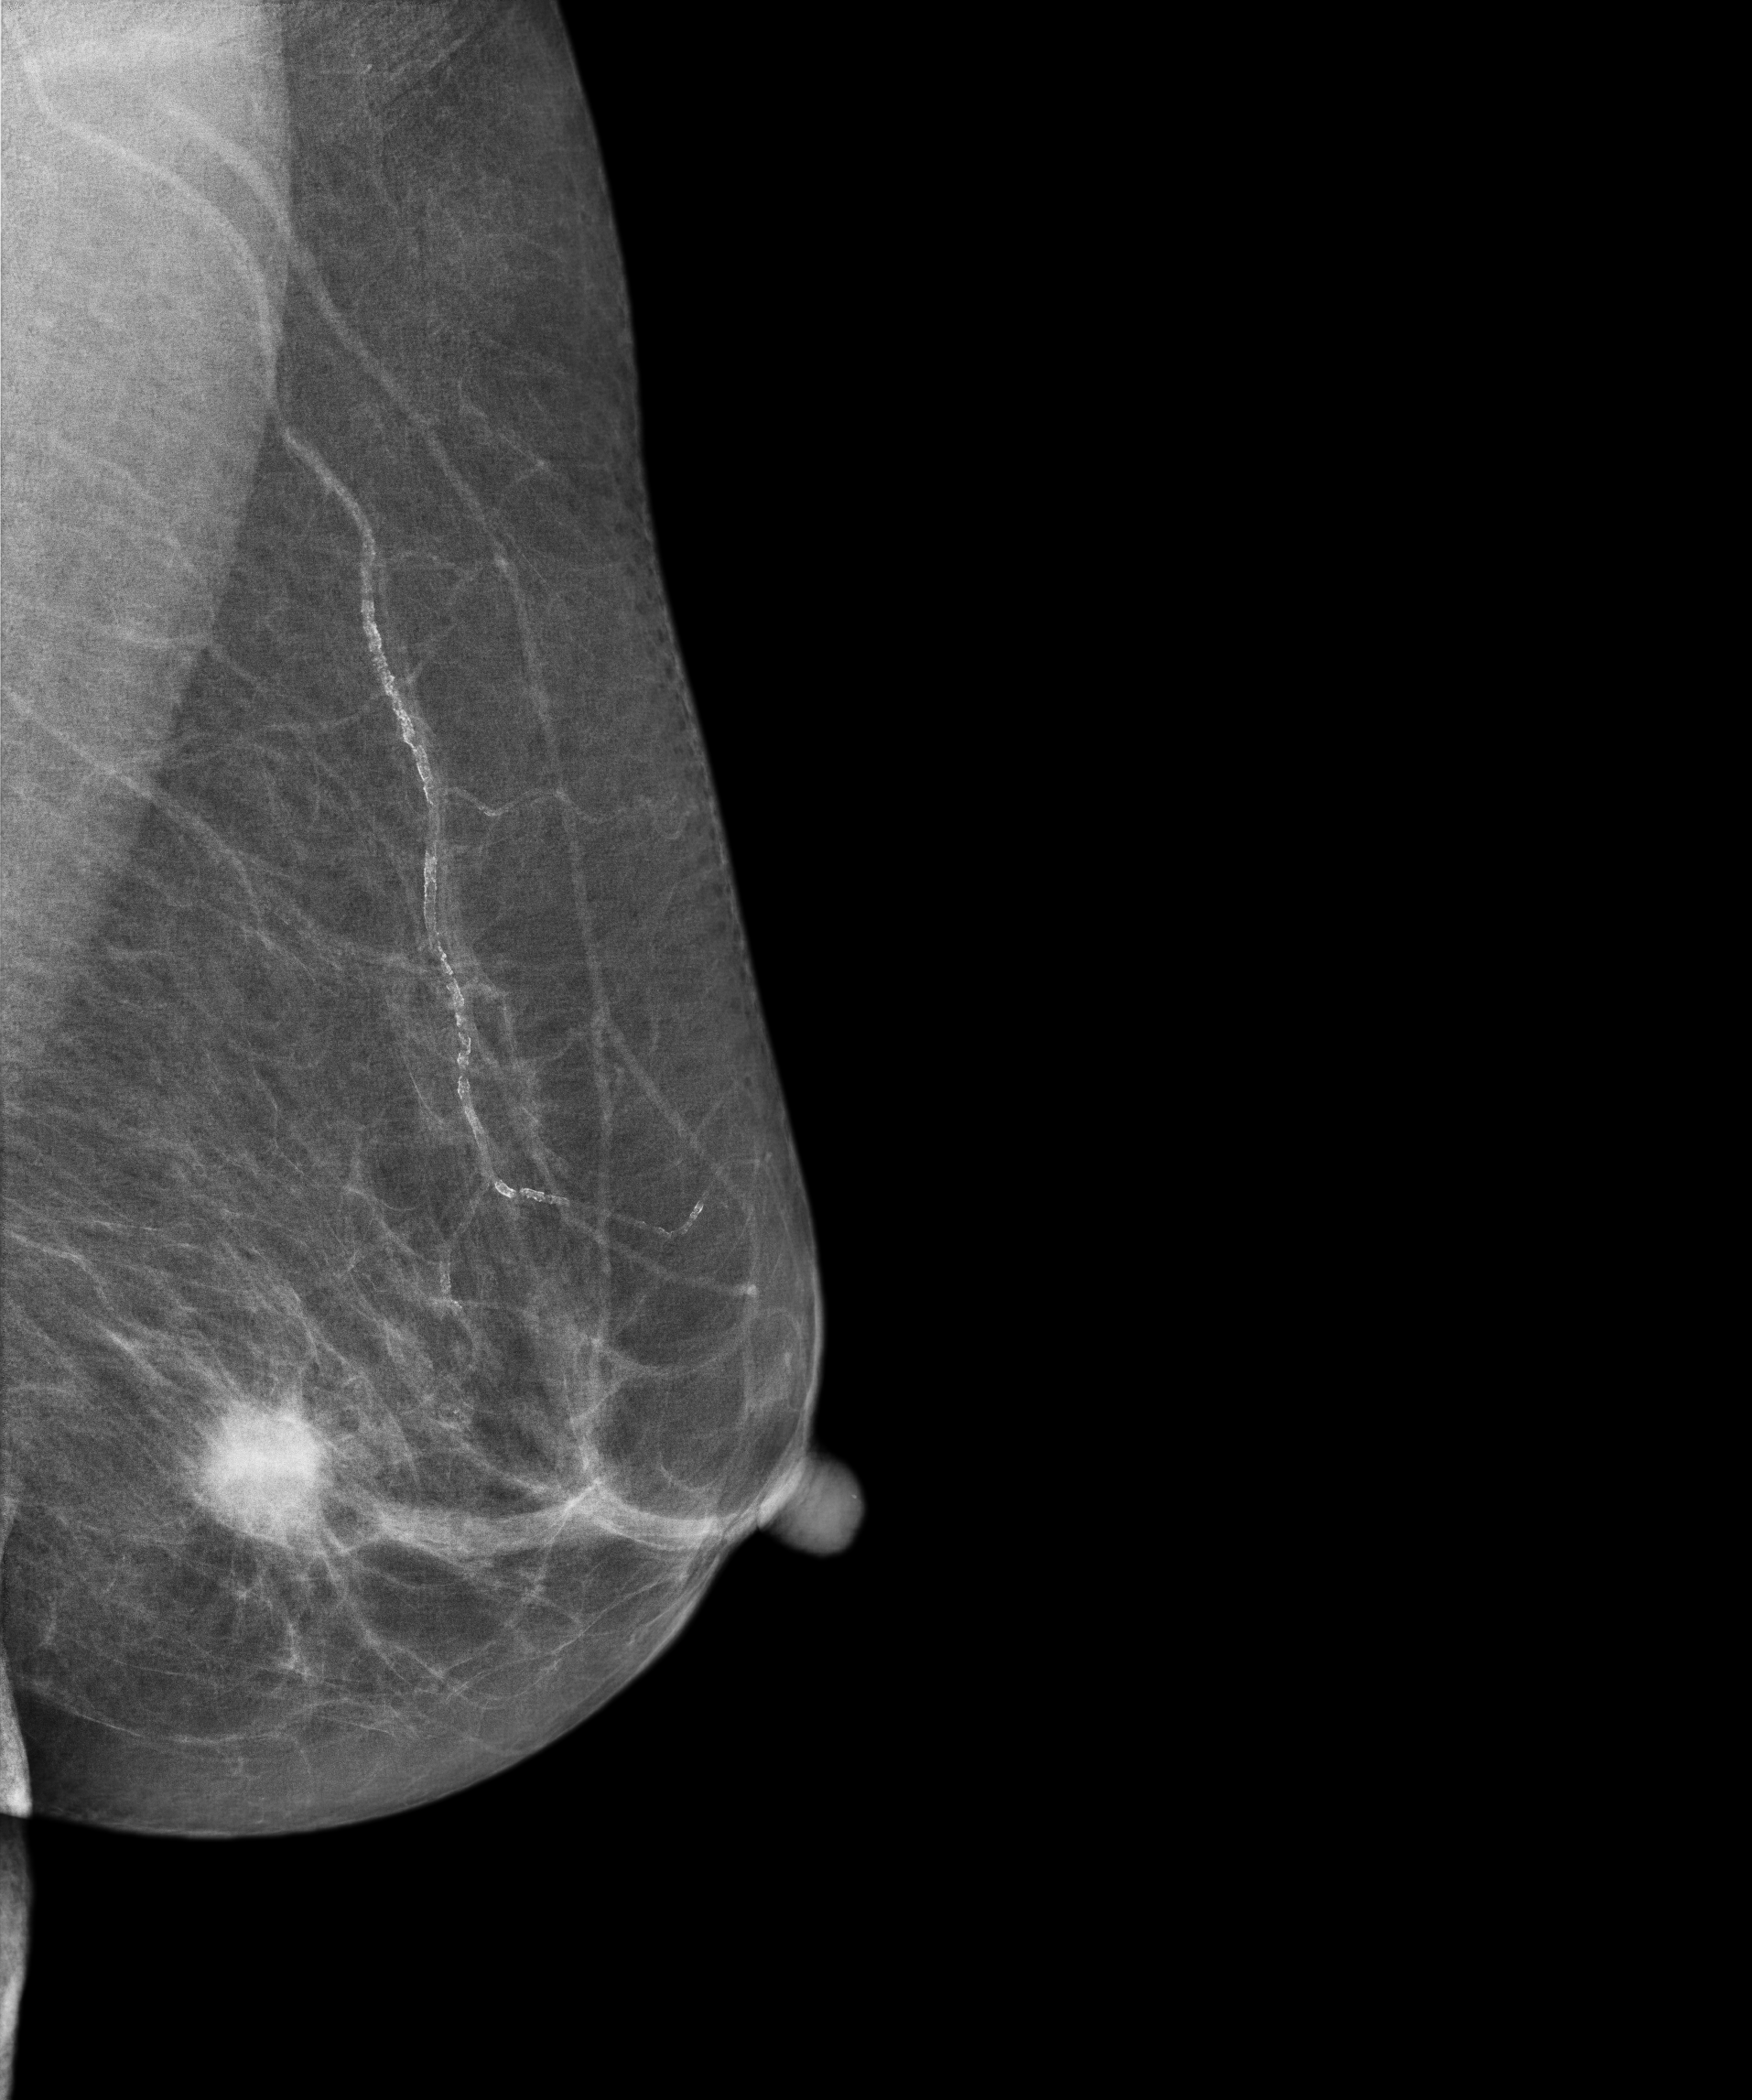
Mammogram — left medio-lateral oblique. 74 y/o patient.
This breast has a mass, pathology-confirmed malignant. Molecular subtype: luminal B.